Right-breast mammogram, medio-lateral oblique. Patient age 56.
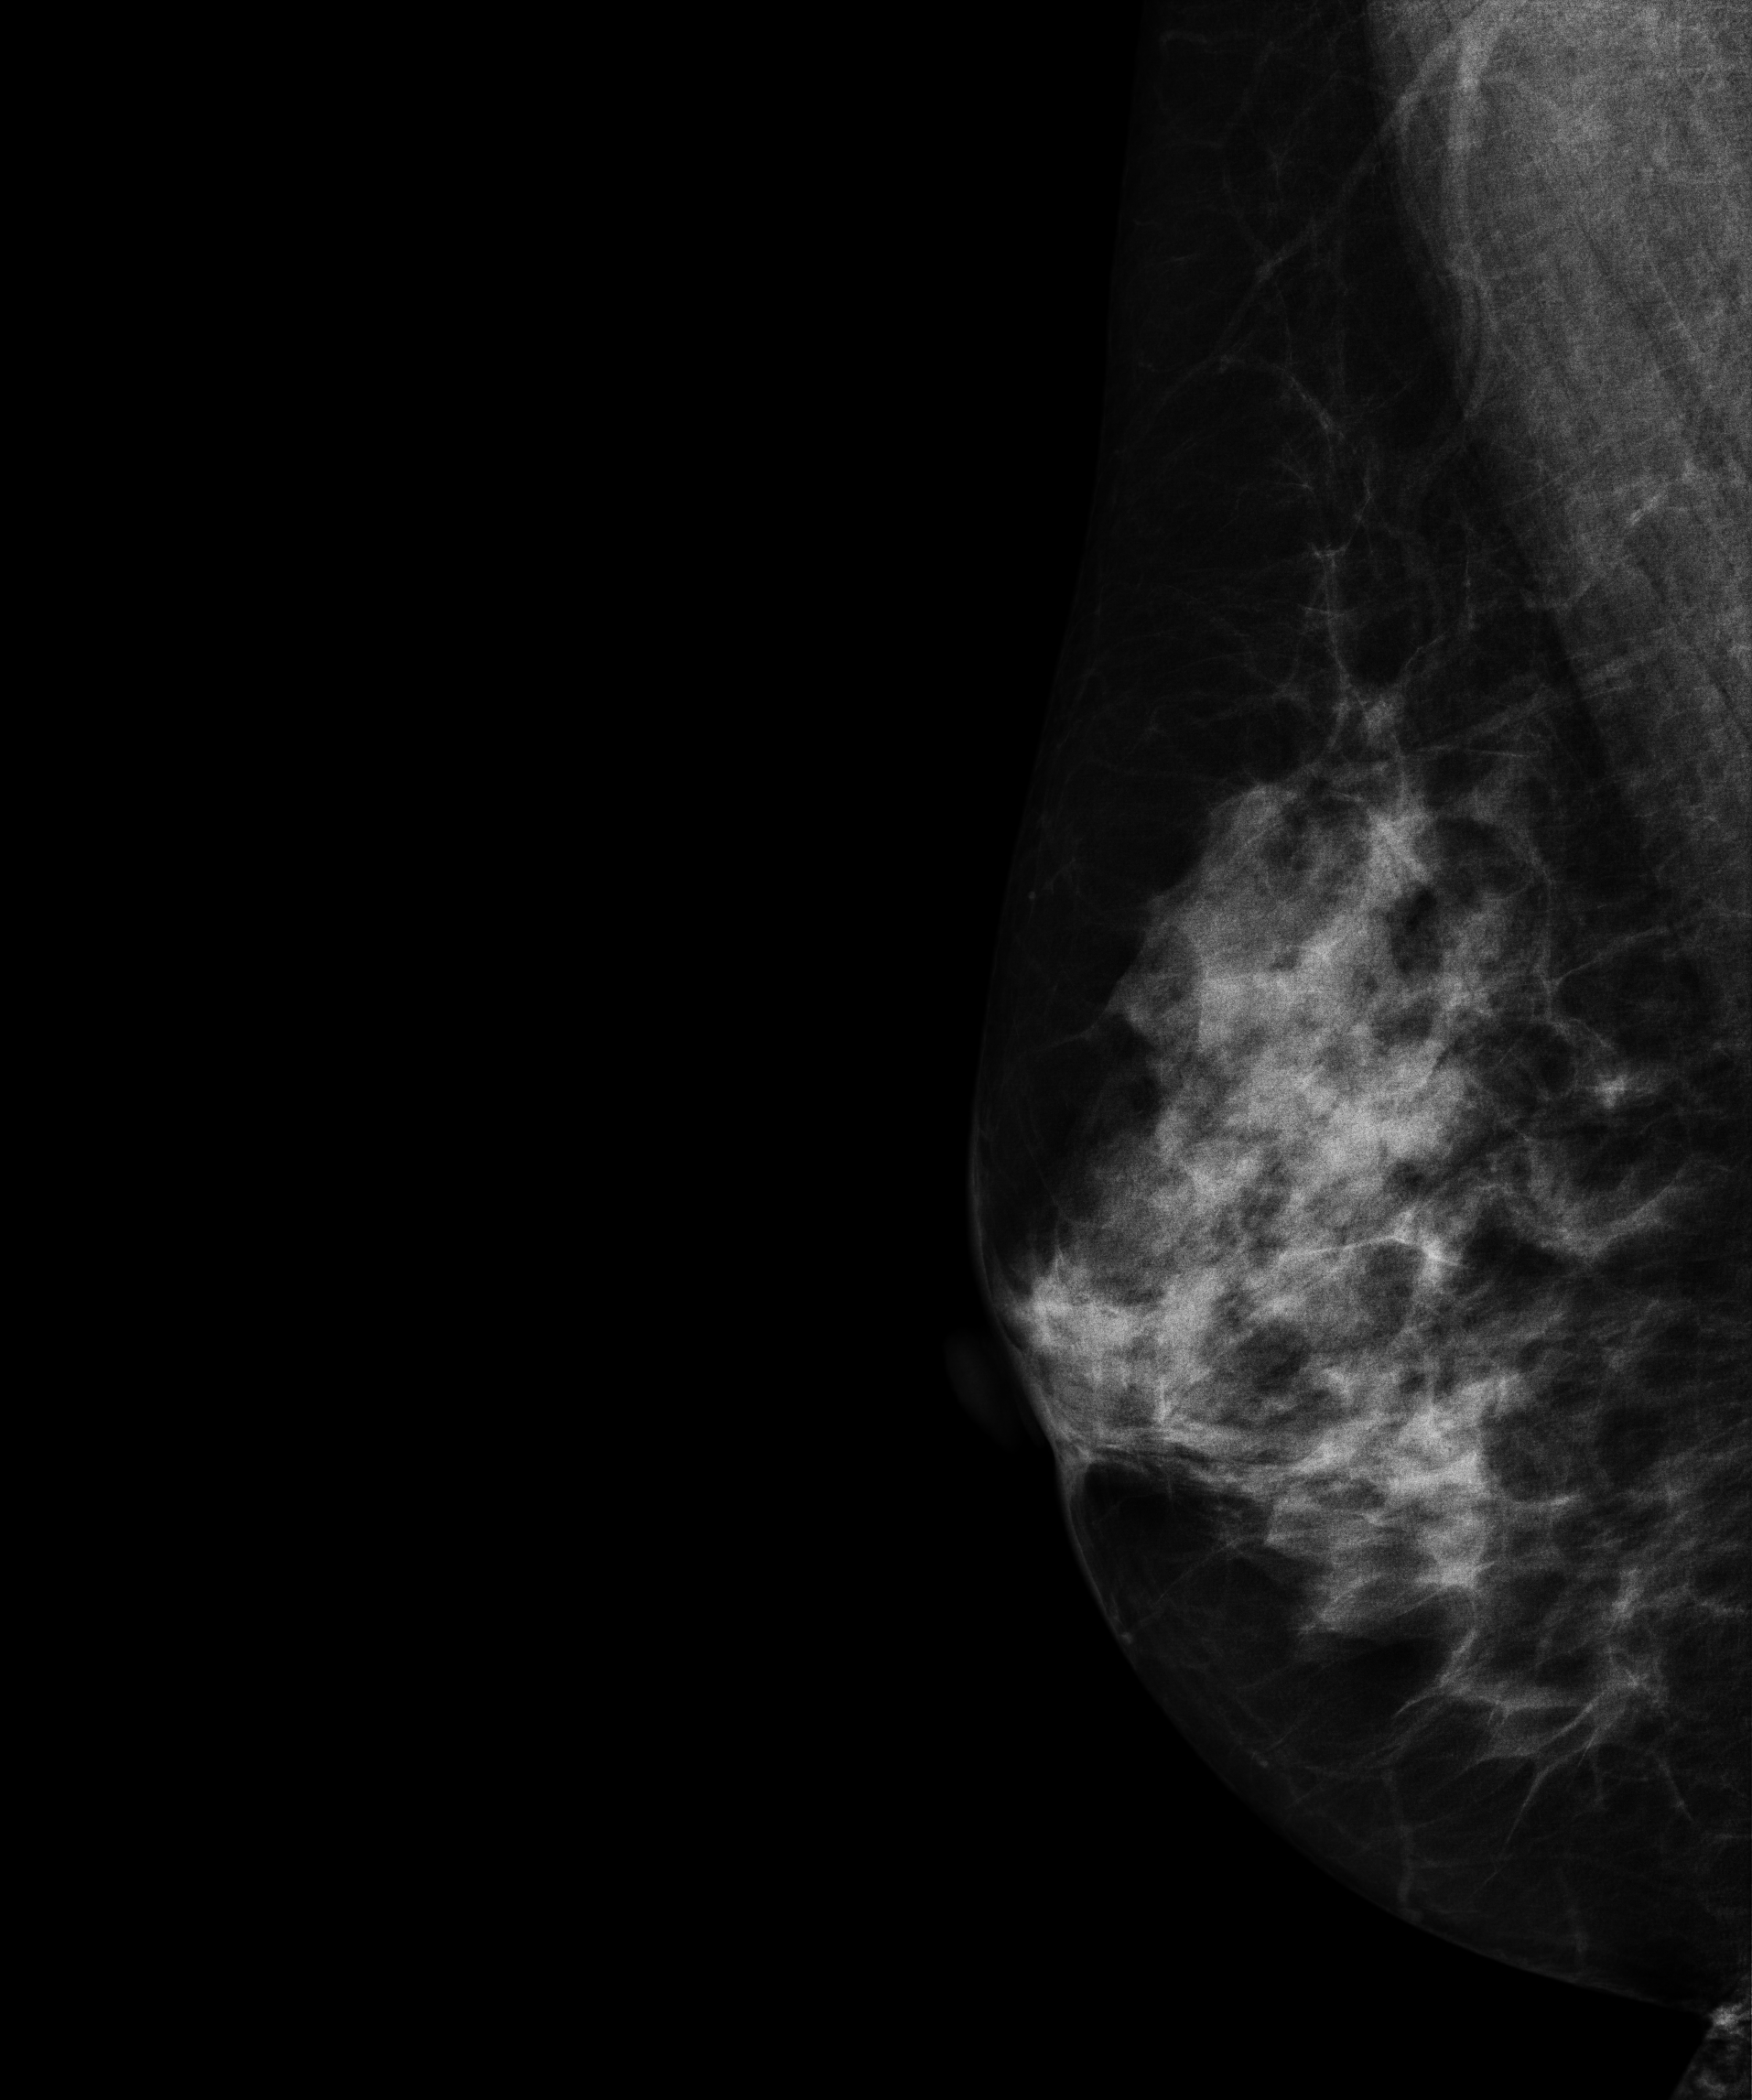
Contralateral breast — no documented abnormality on this side.